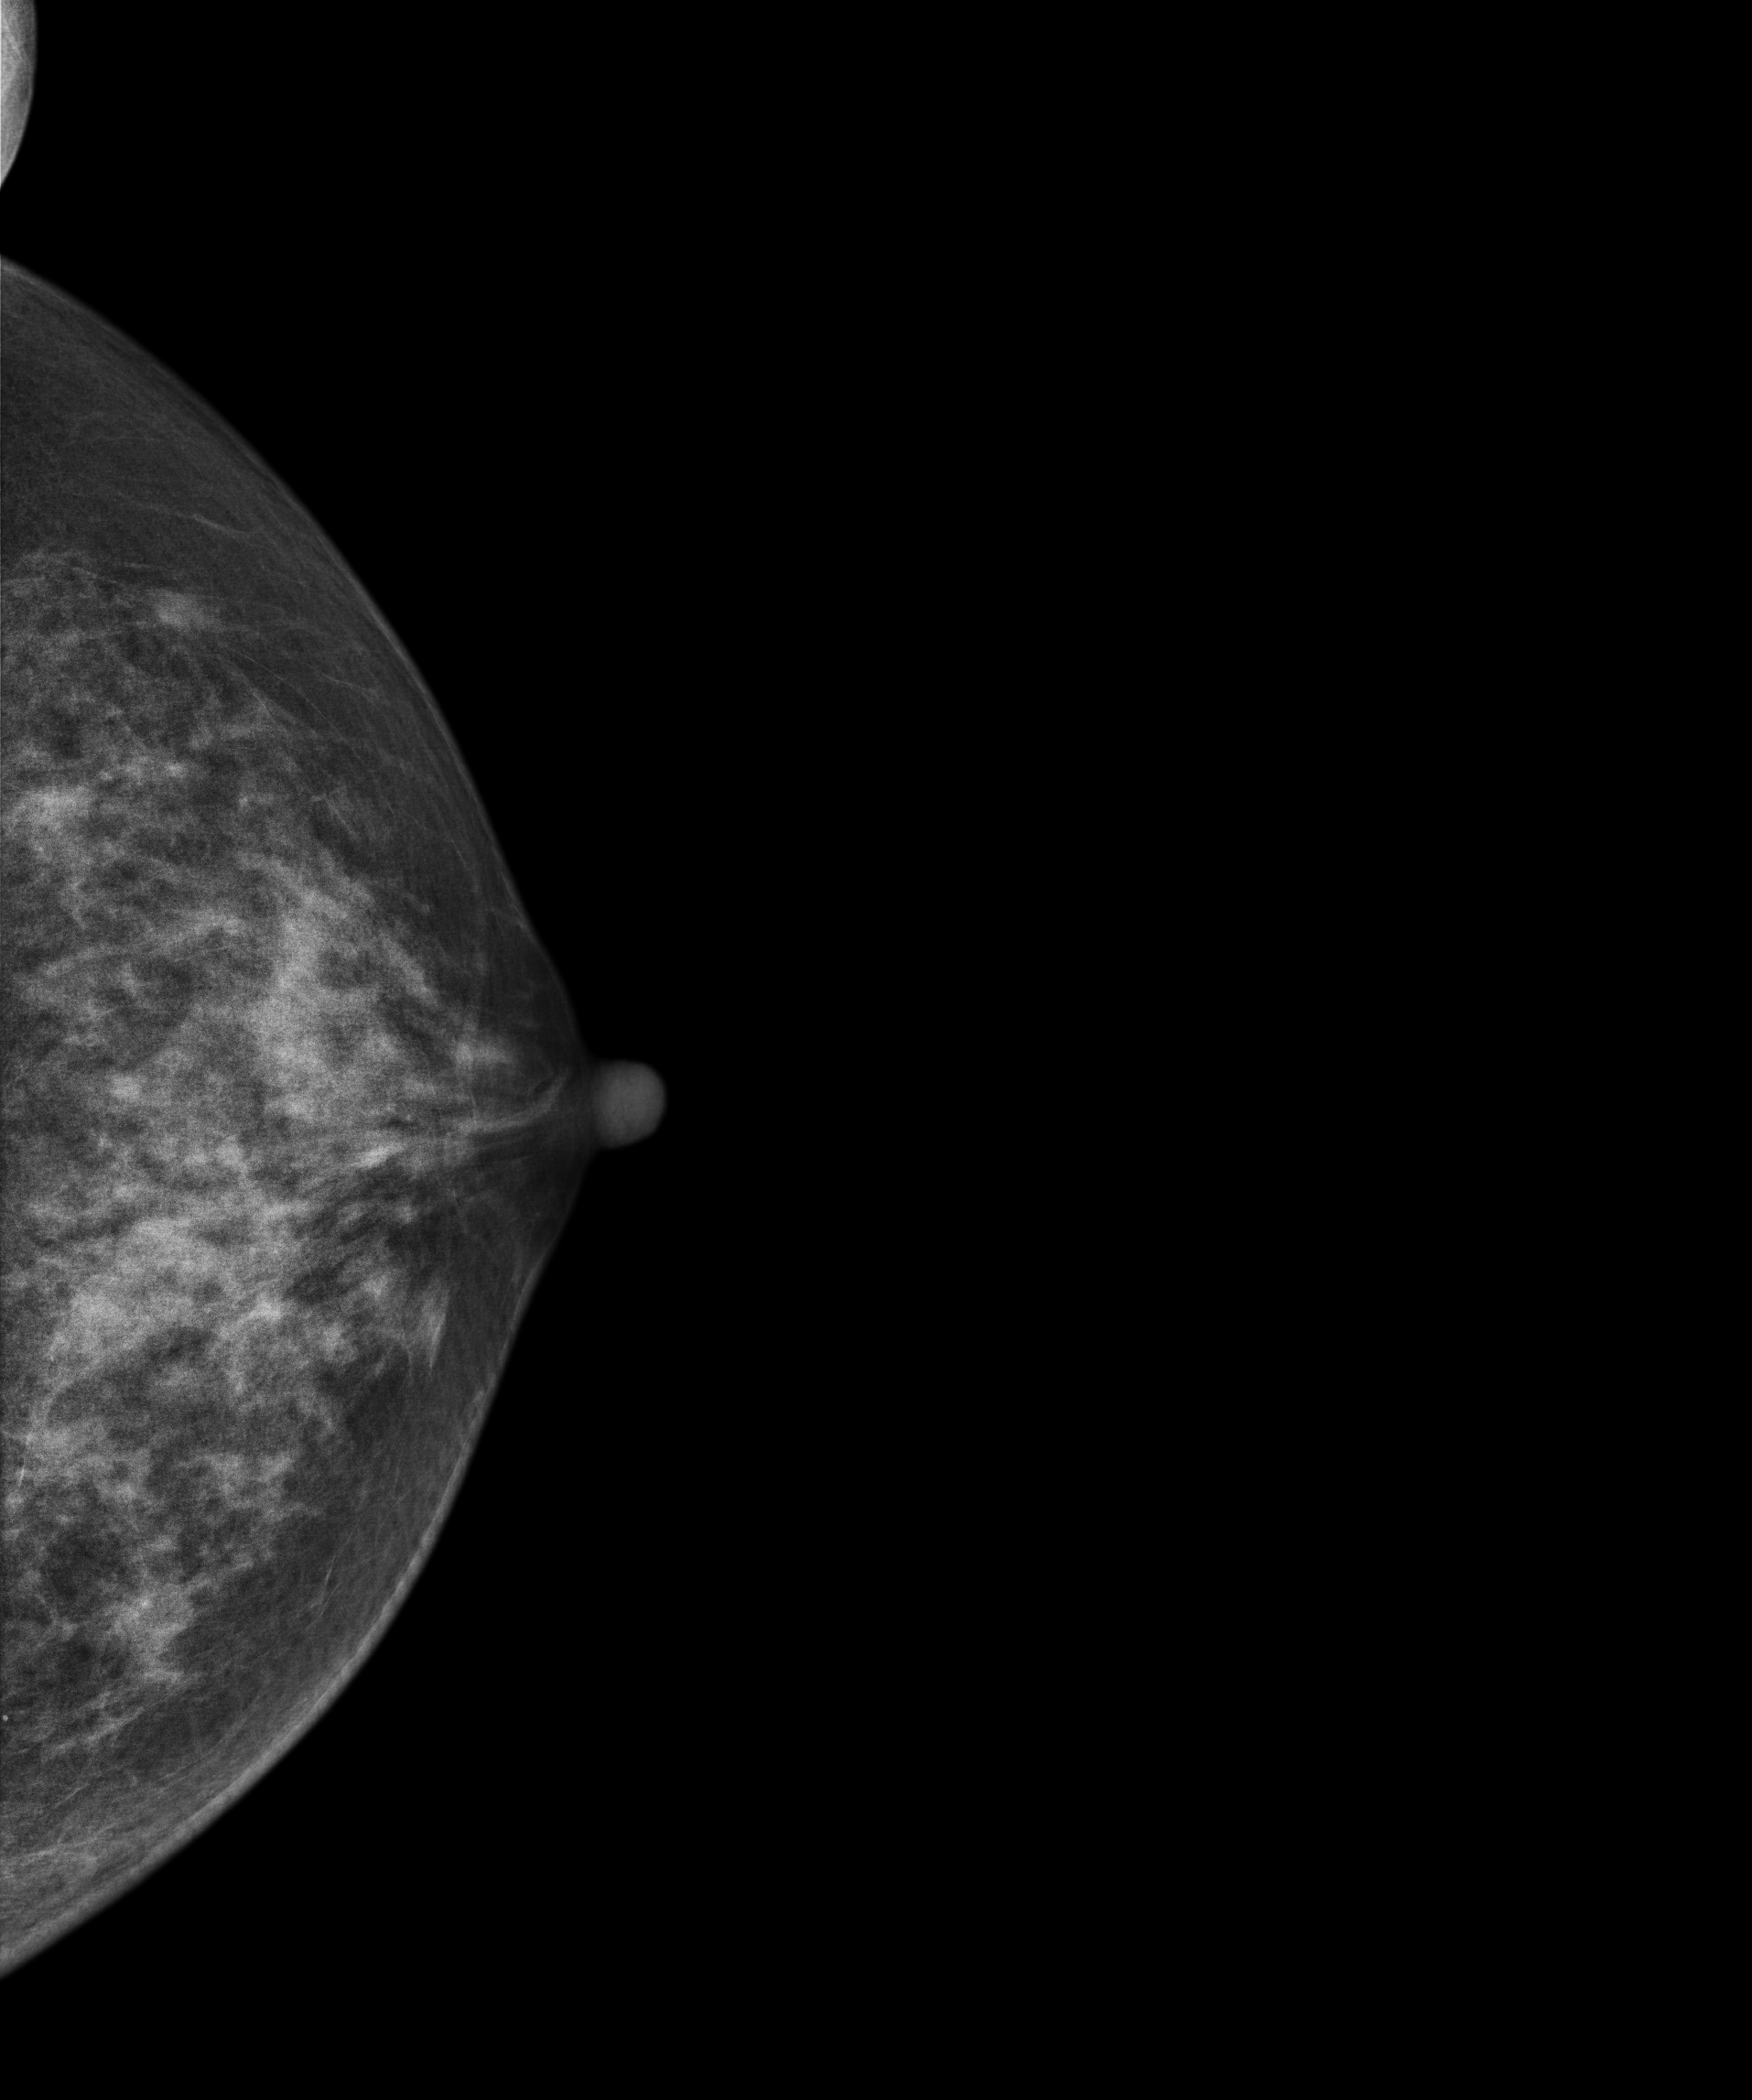
Mammogram, left breast, CC view. 56-year-old patient.
Contralateral breast — no documented abnormality on this side.